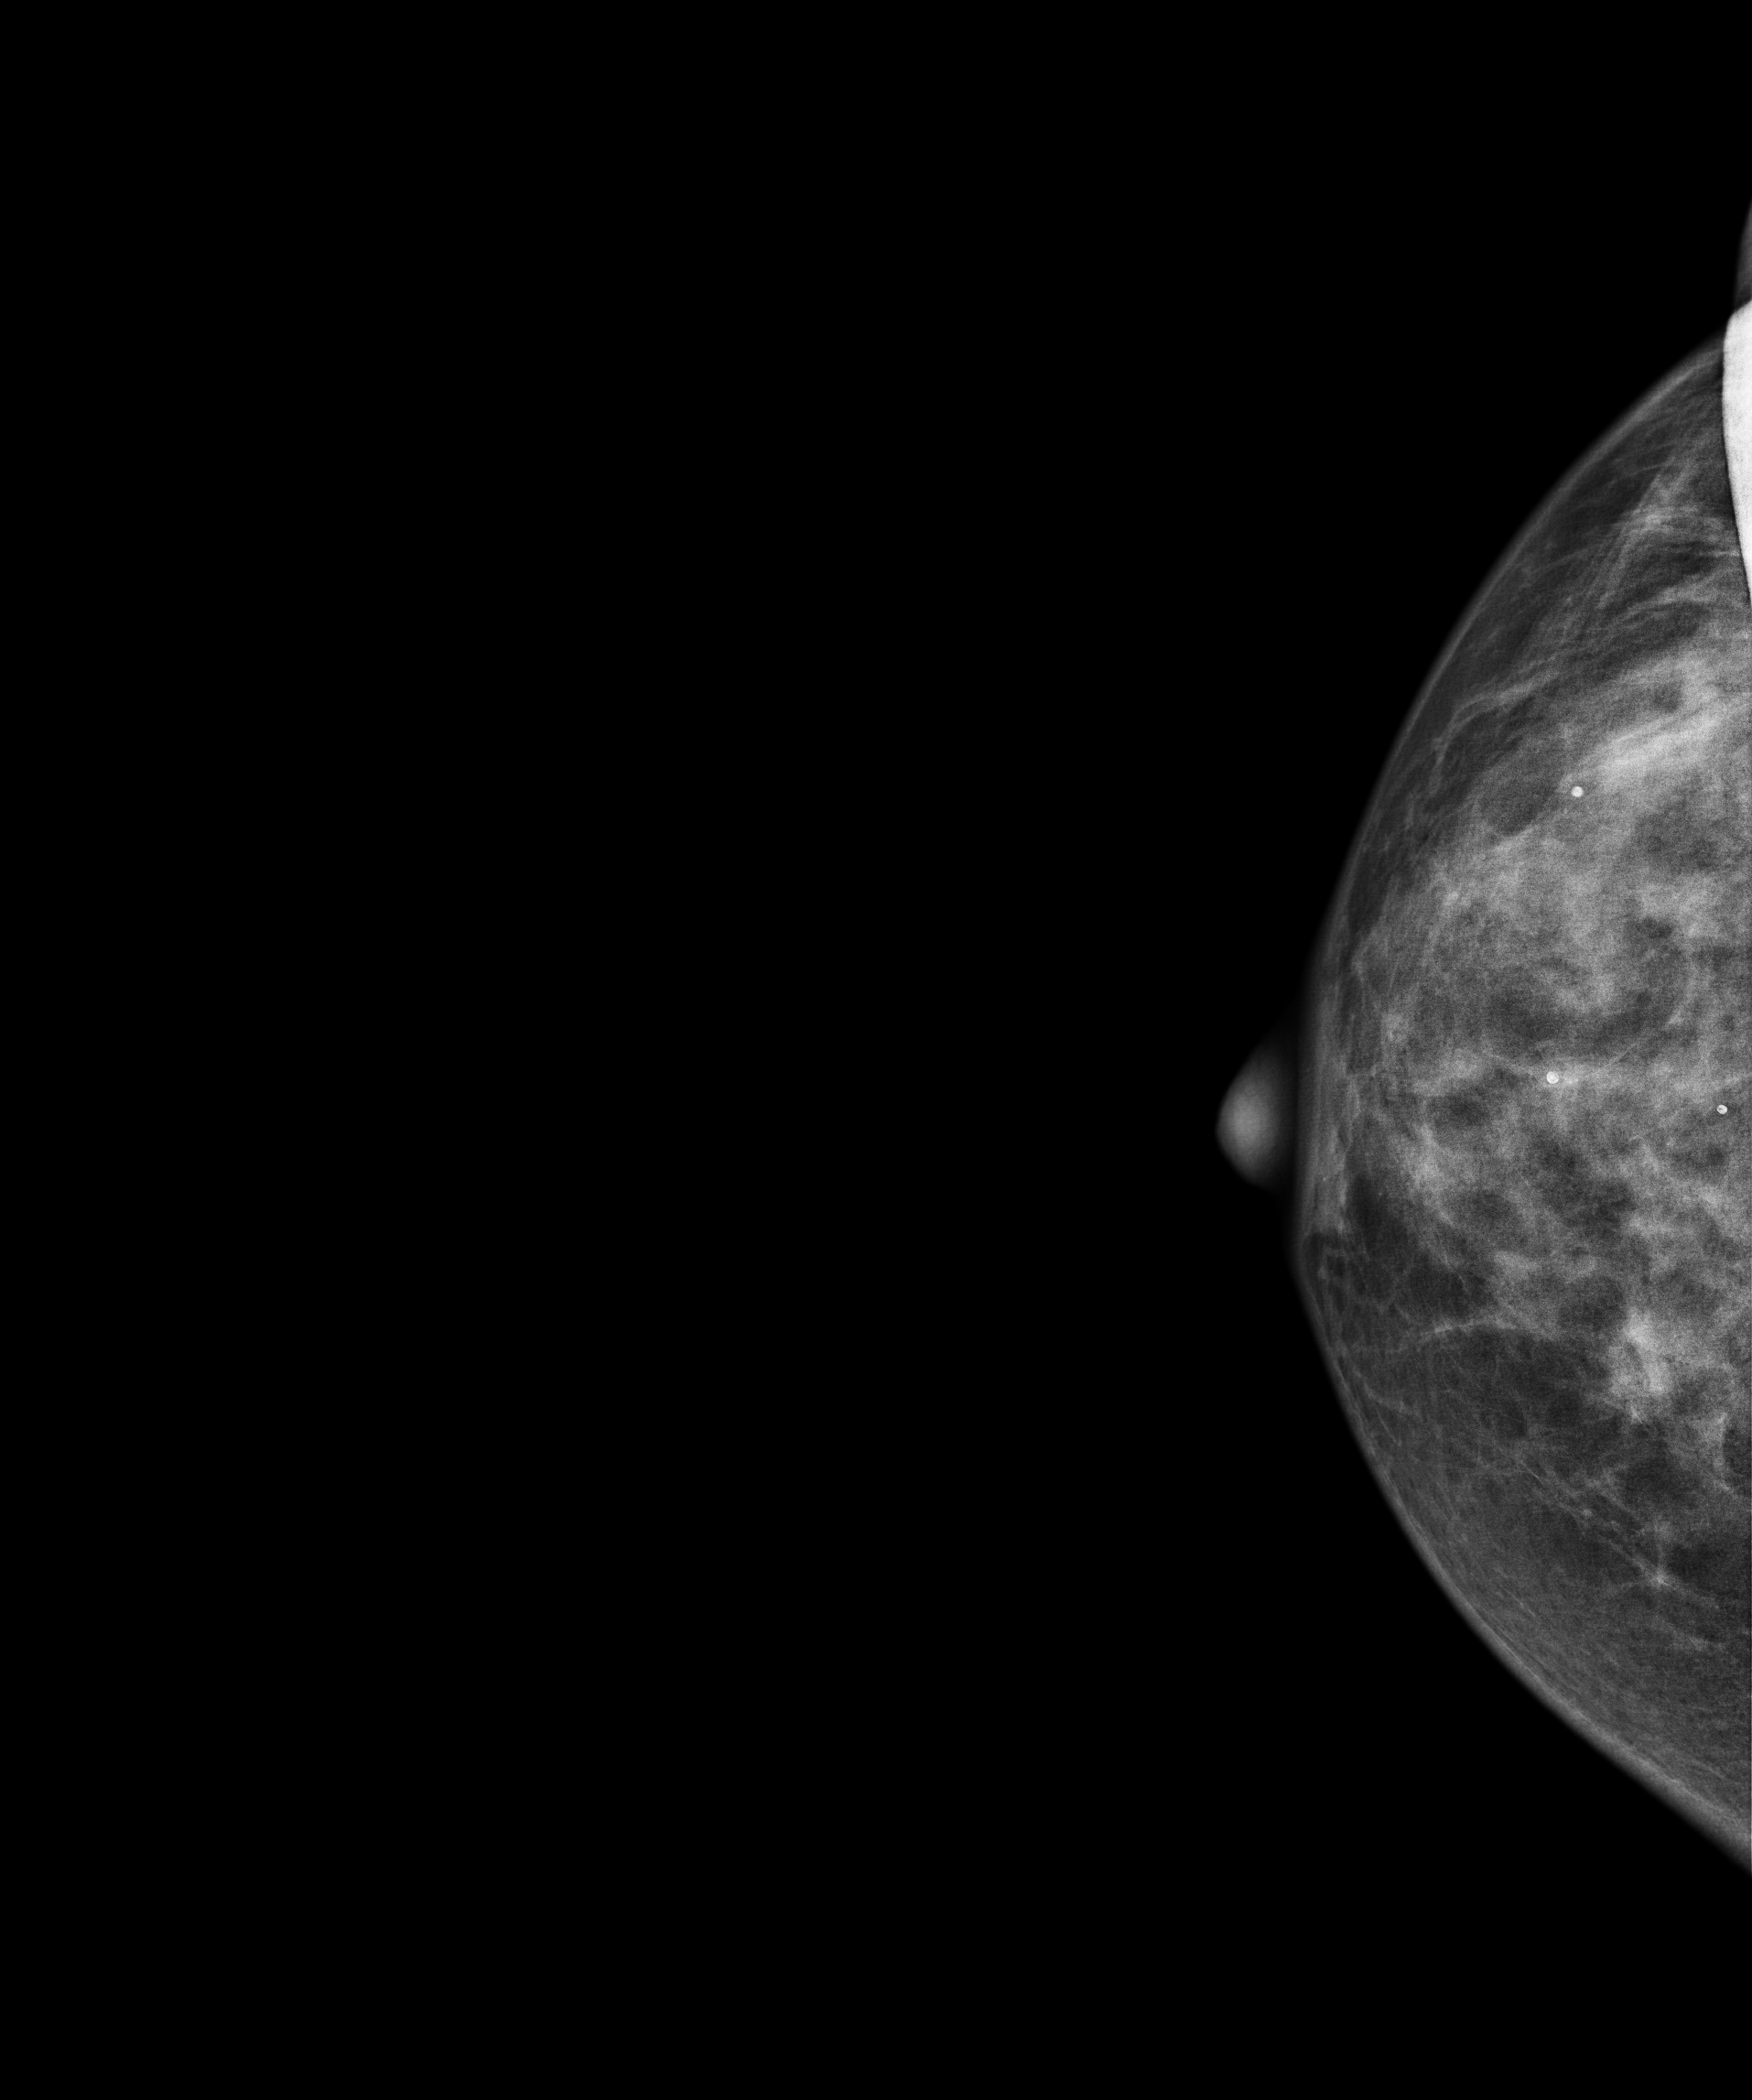
Digital mammography. Right breast, cranio-caudal projection. 62 y/o patient.
This breast has a mass, biopsy-proven malignant. Molecular subtype: luminal B.